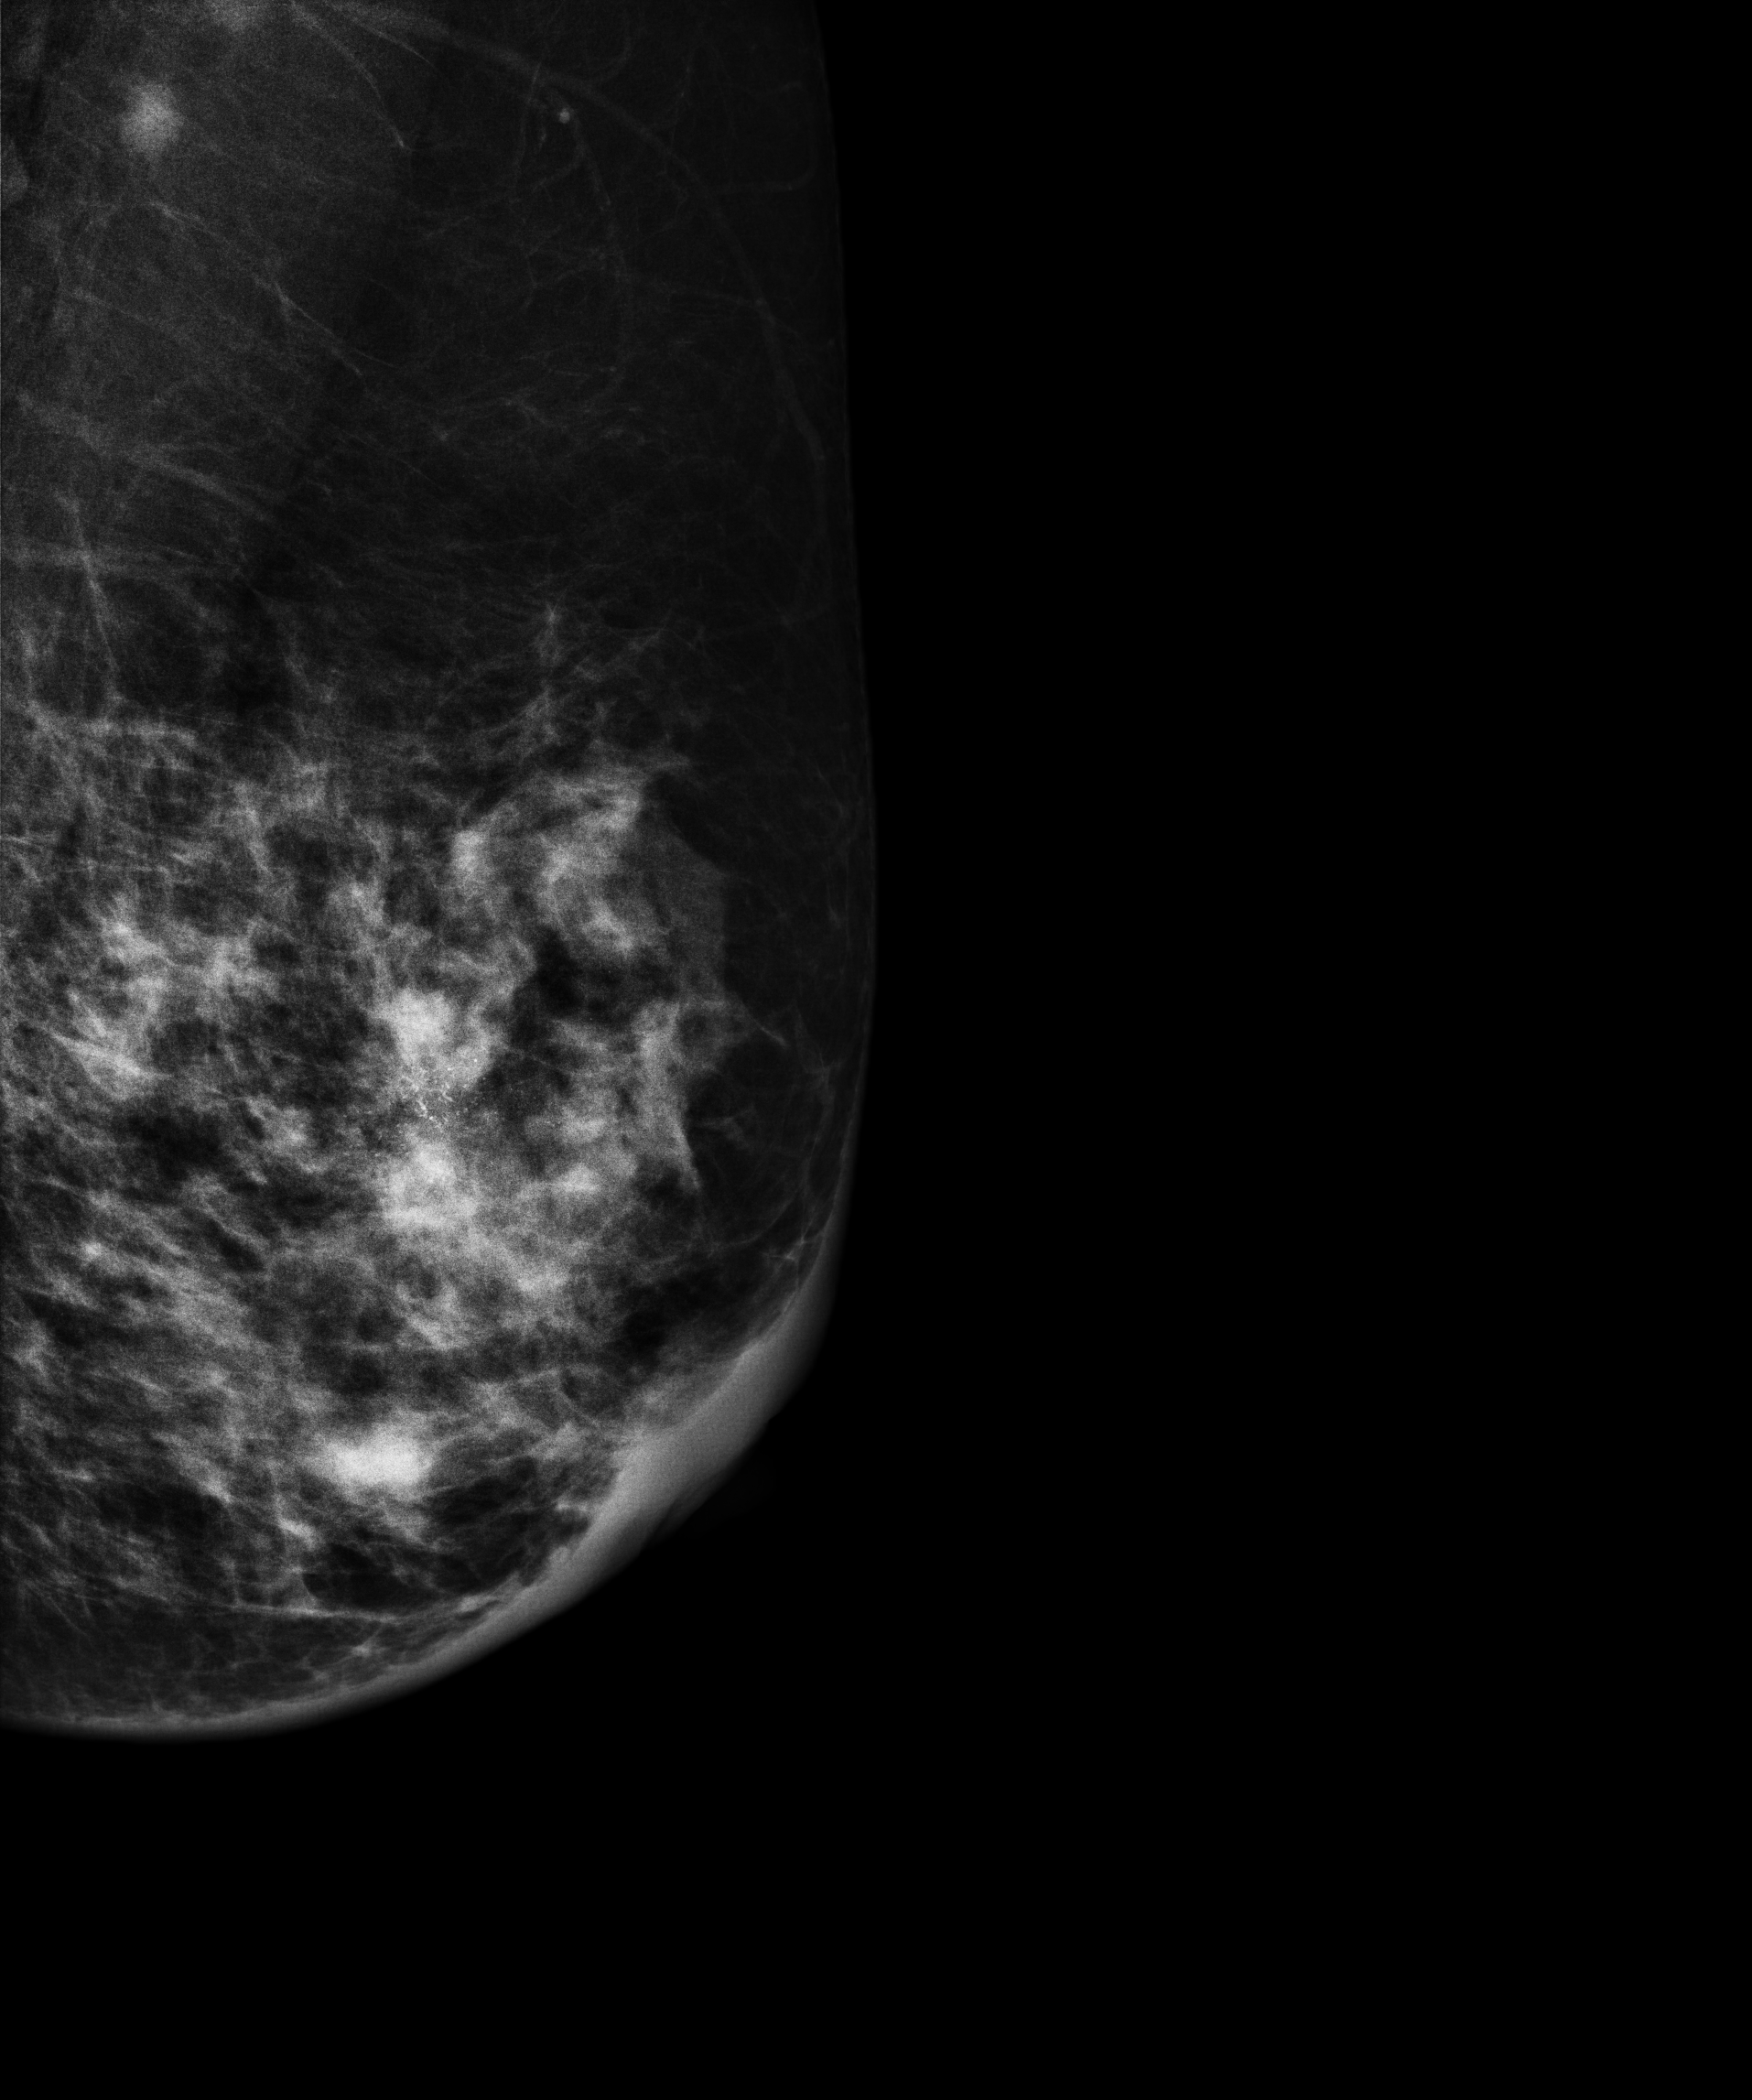
Medio-lateral oblique mammogram of the left breast. Patient age 57.
This breast has a mass and calcifications, biopsy-proven malignant. Molecular subtype: luminal B.